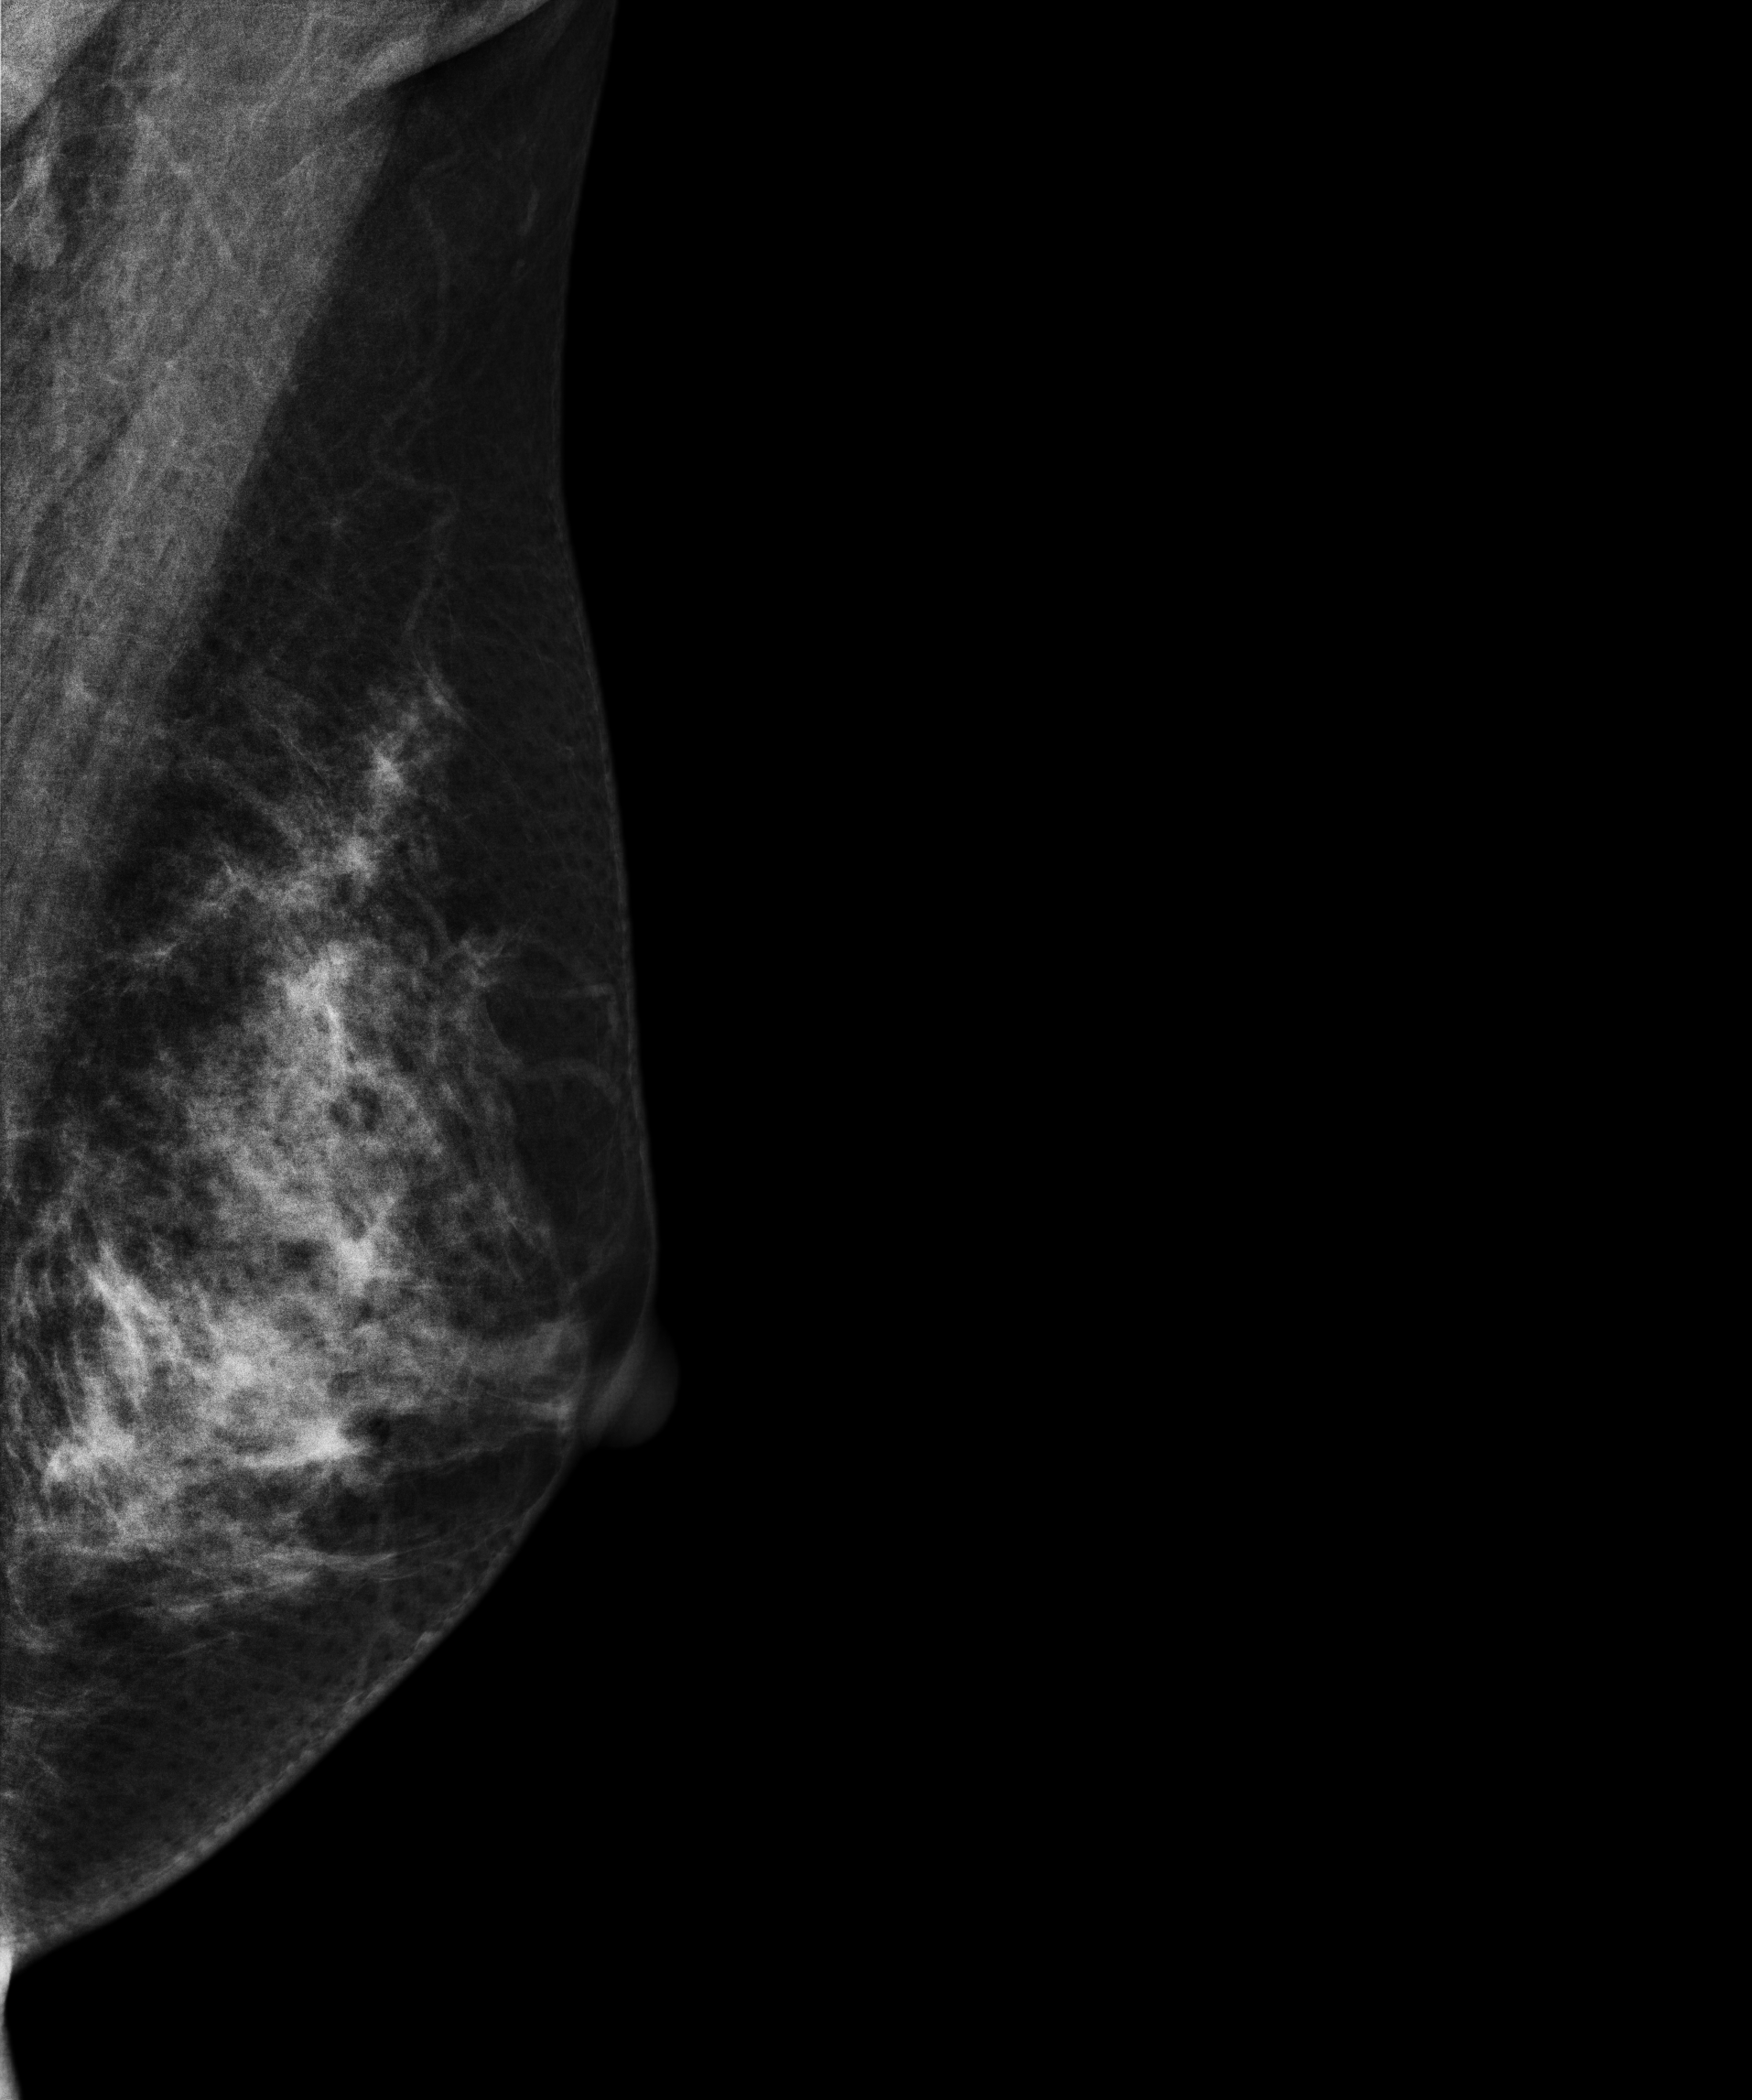
Mammogram, left breast, medio-lateral oblique view. 44-year-old patient.
This breast has a mass, pathology-confirmed malignant. Molecular subtype: luminal B.